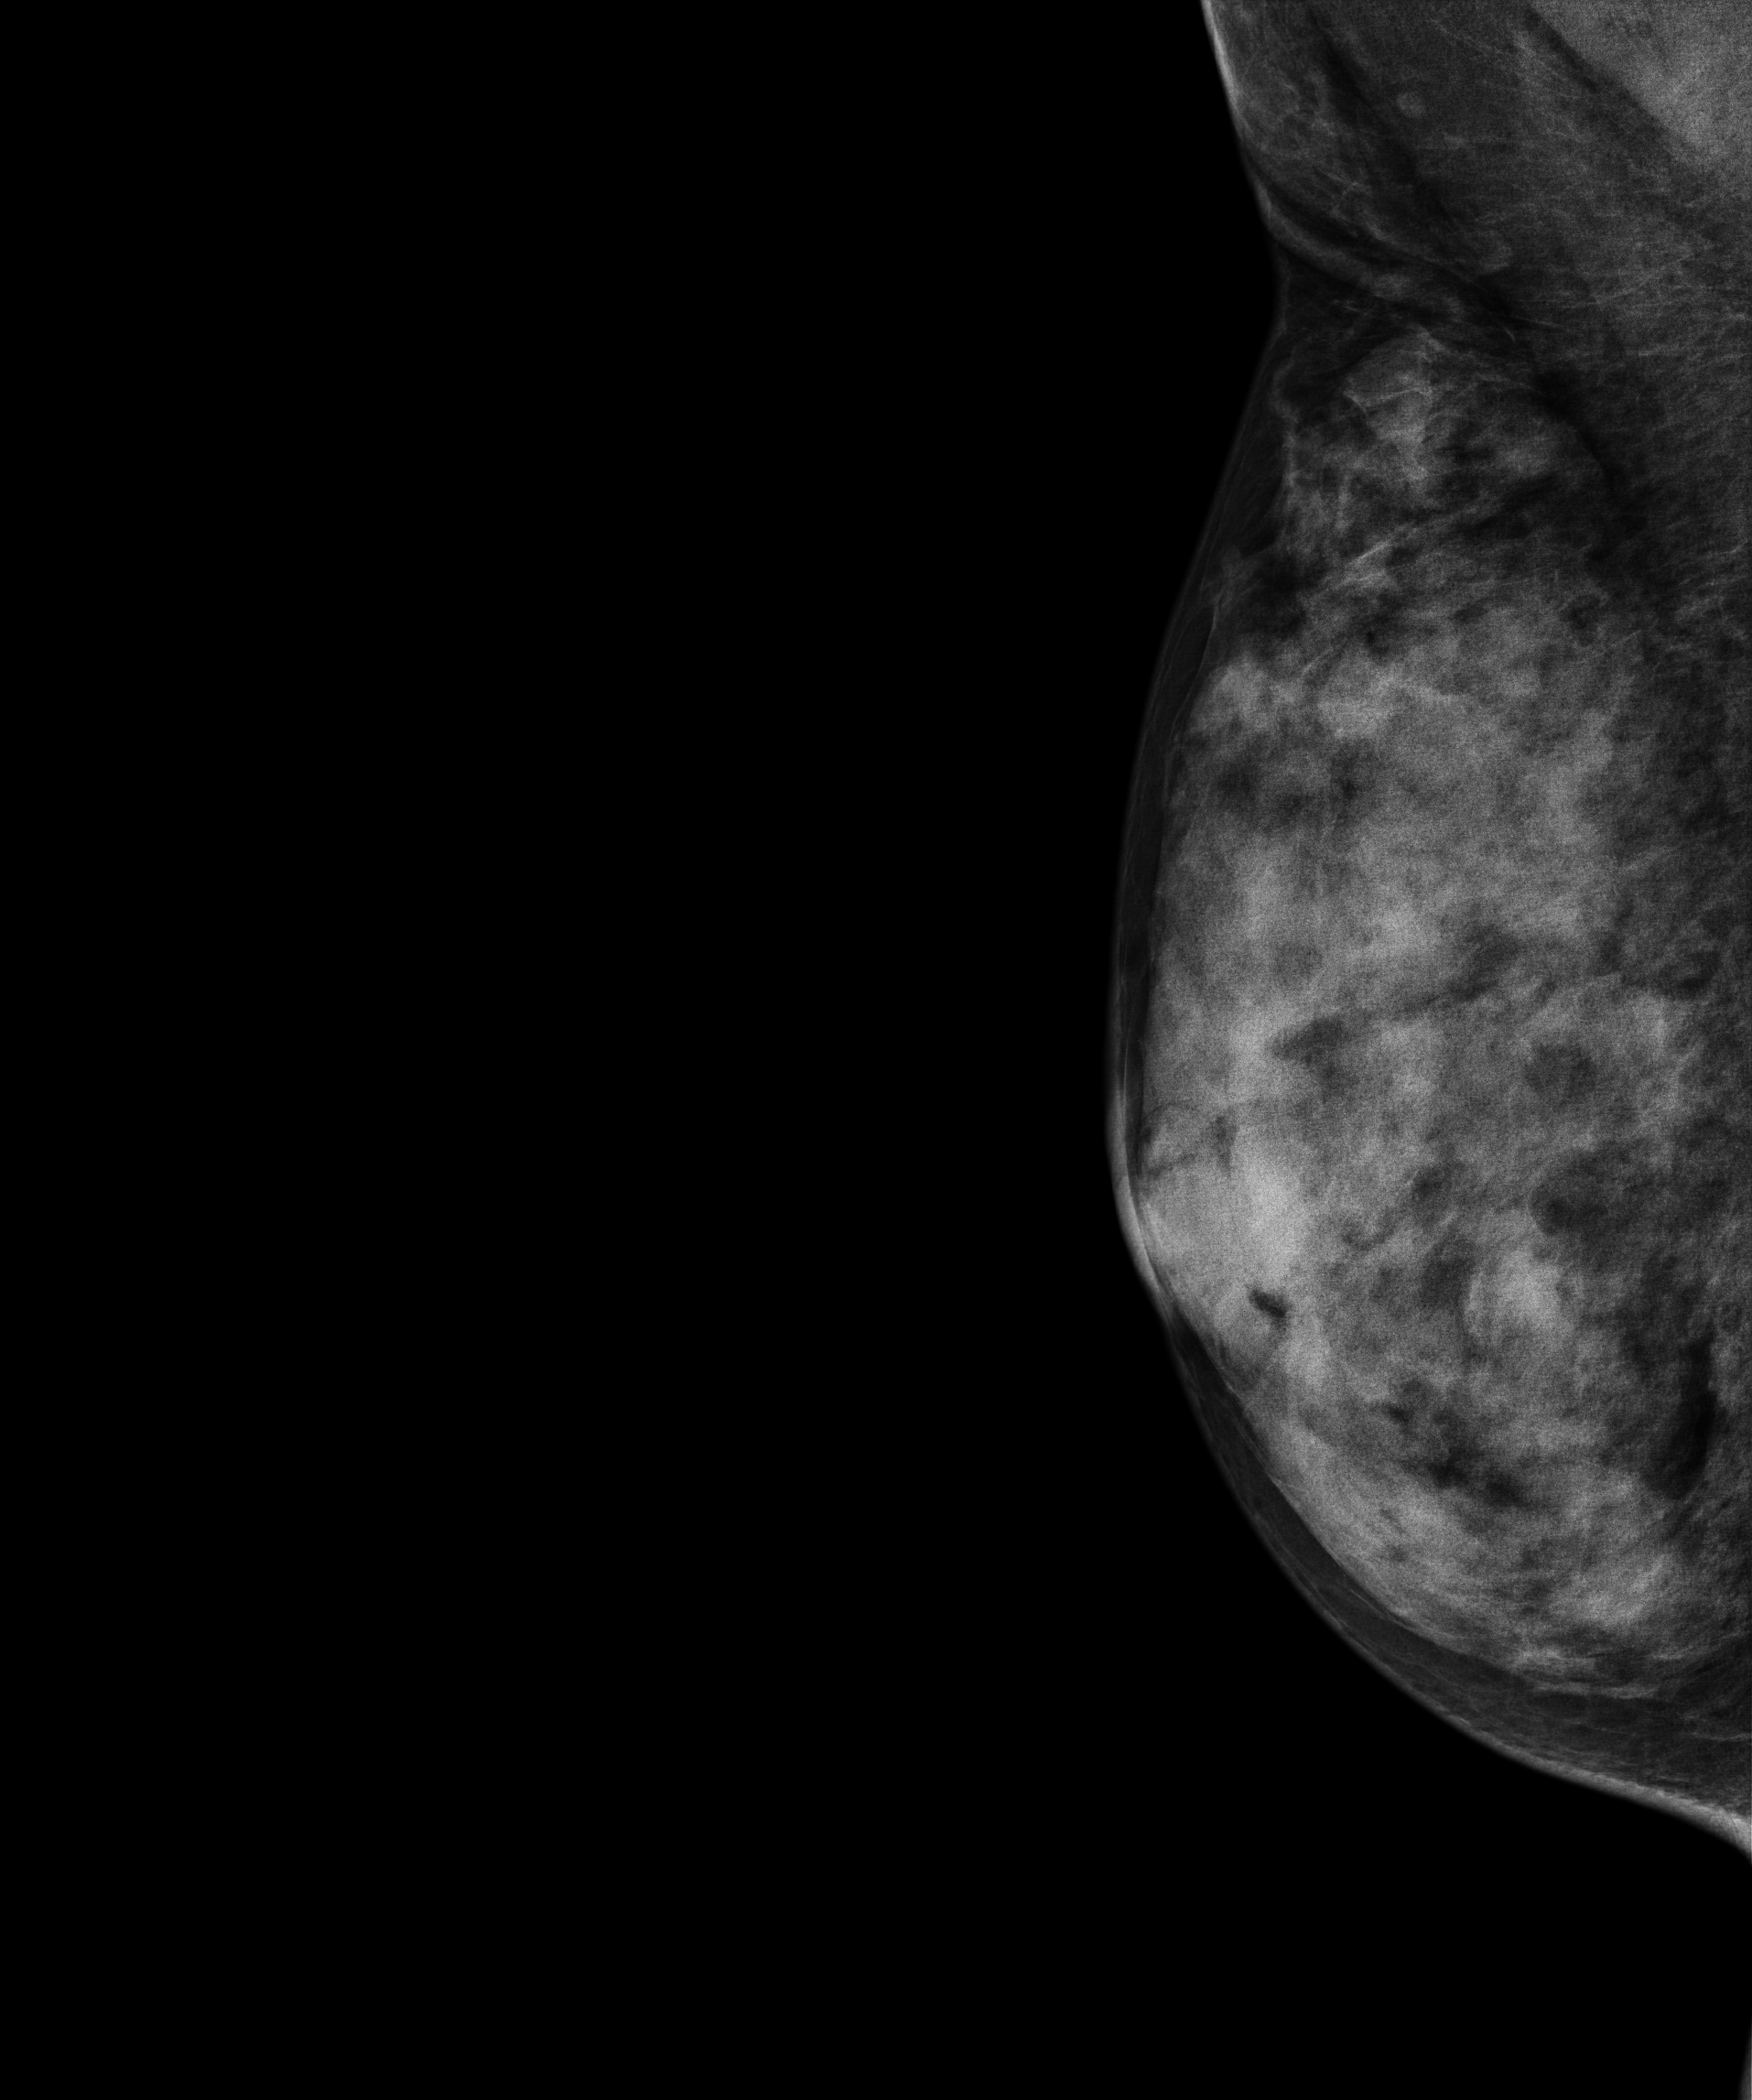
Right-breast mammogram, medio-lateral oblique. Patient age 47.
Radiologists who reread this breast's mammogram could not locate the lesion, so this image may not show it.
This breast has a mass, histologically confirmed benign.